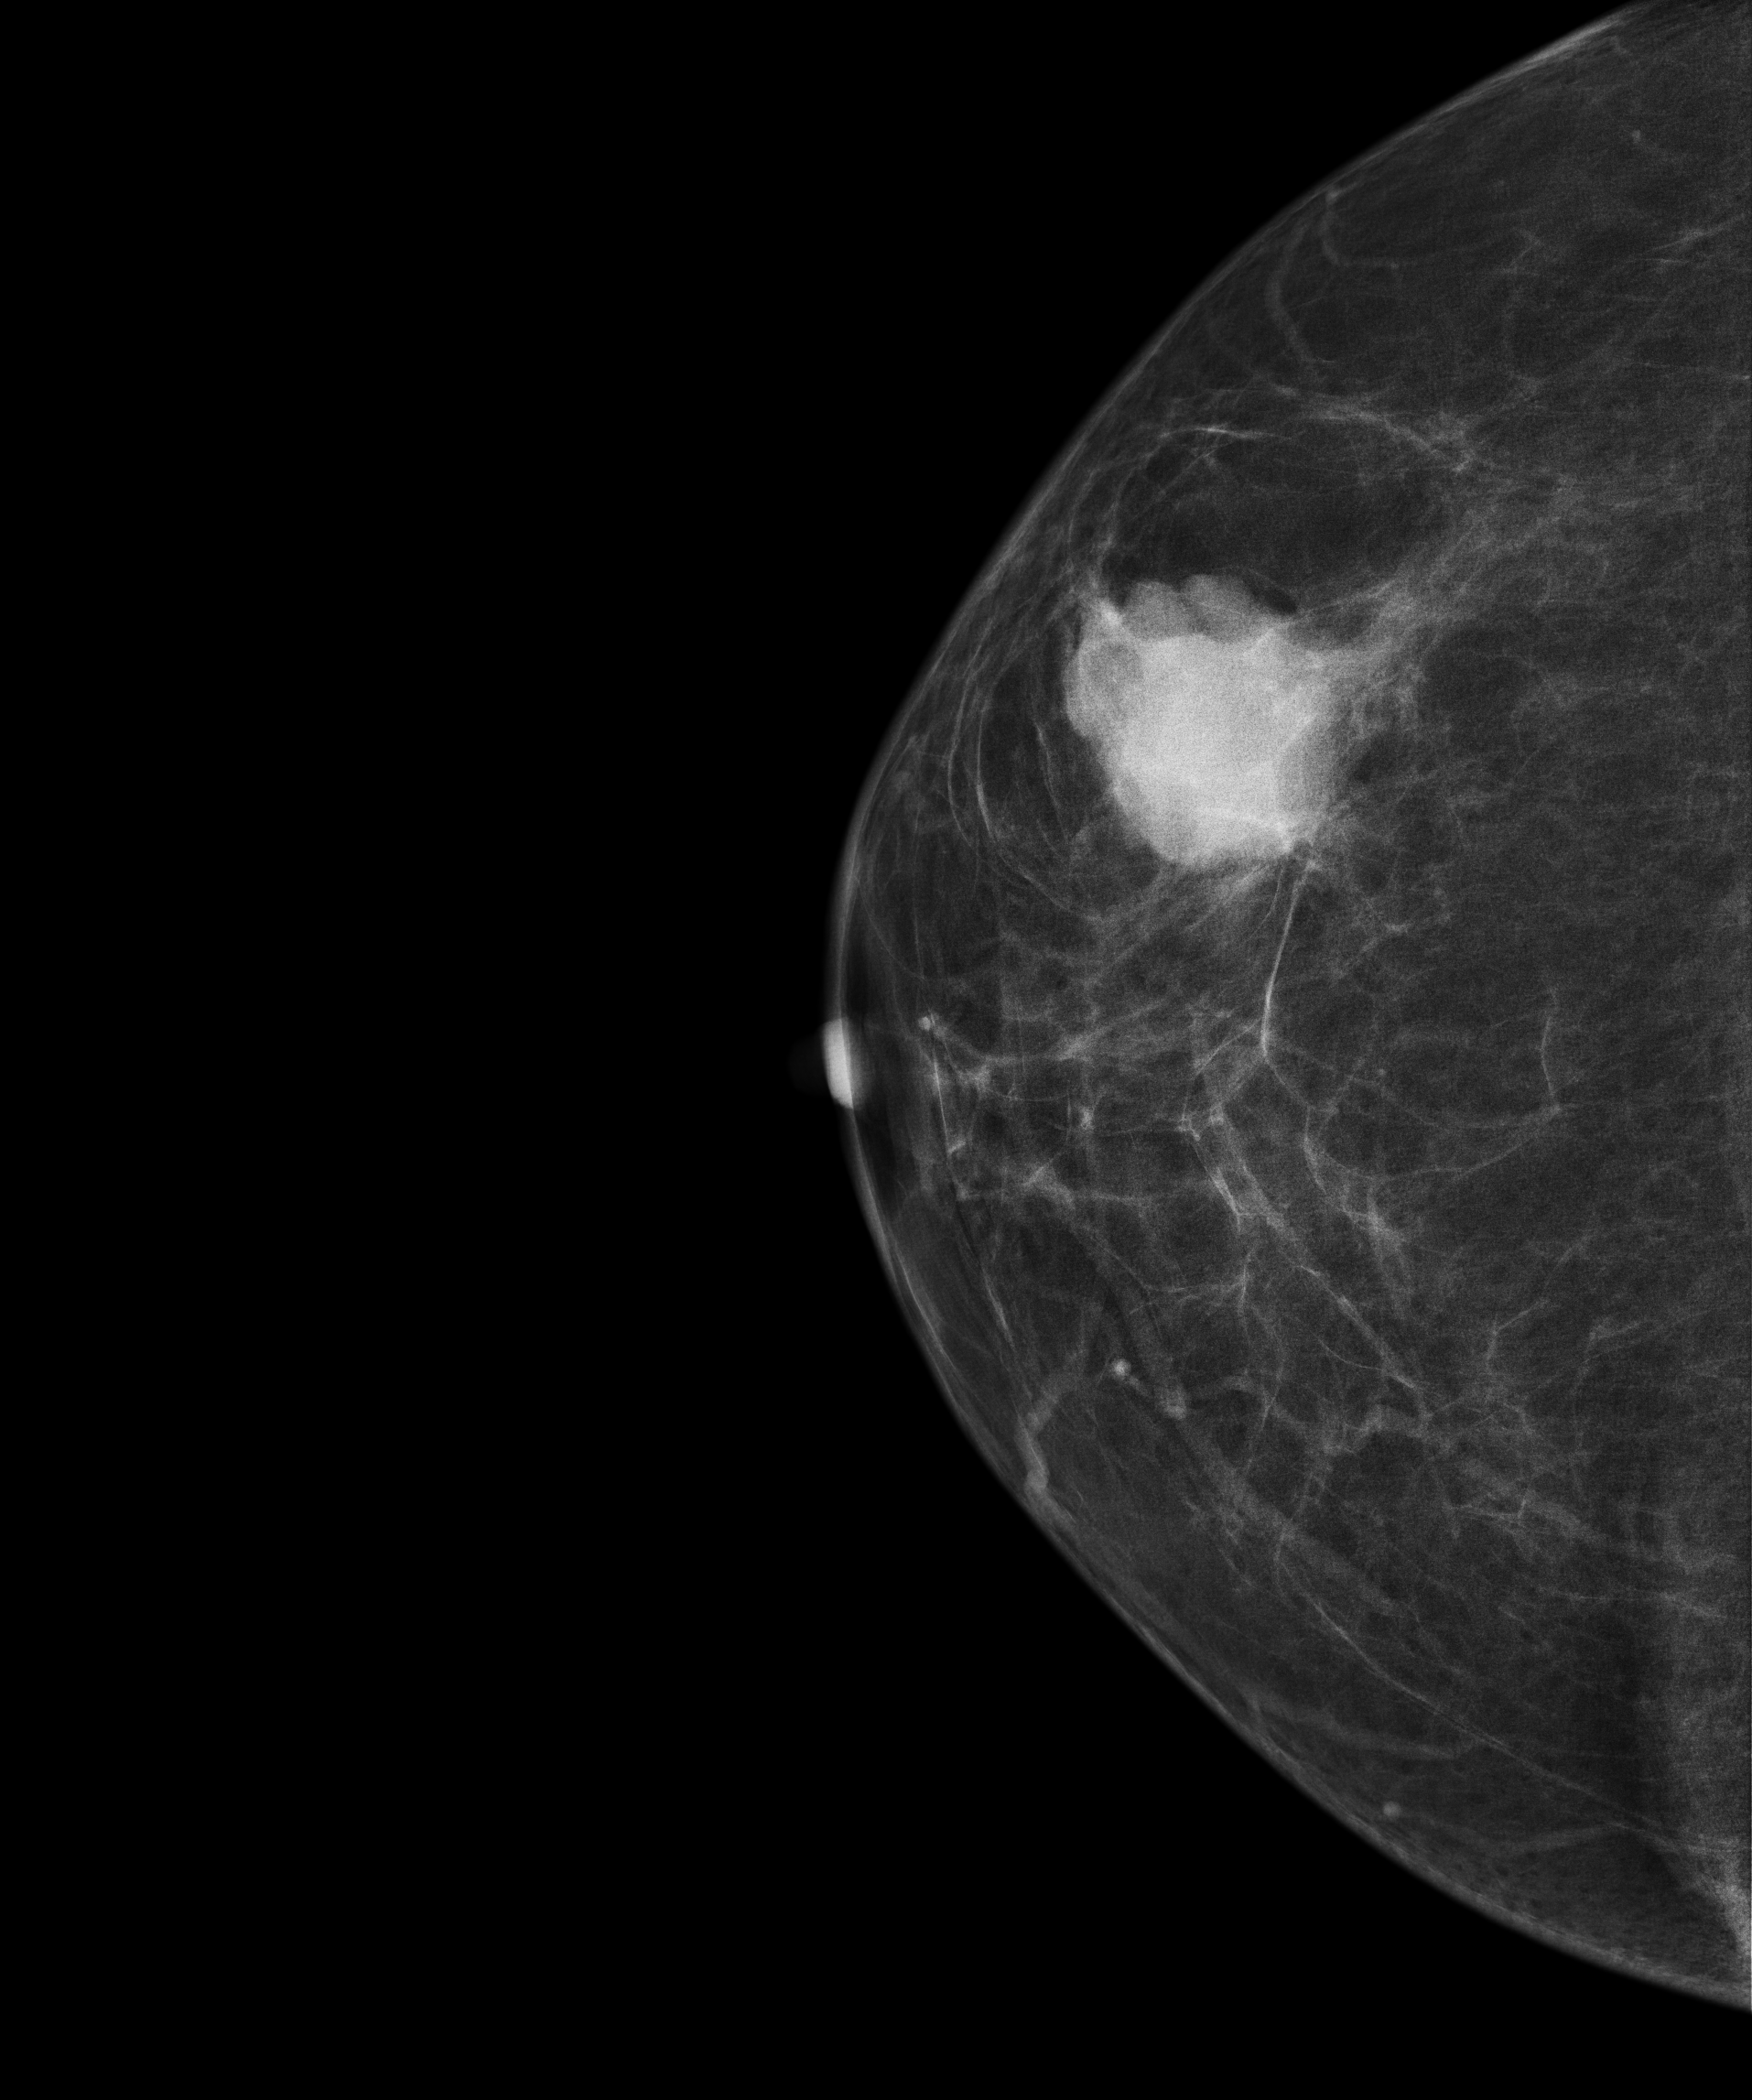
Mammogram — right cranio-caudal. 67 y/o patient.
This breast has a mass, pathology-confirmed malignant.